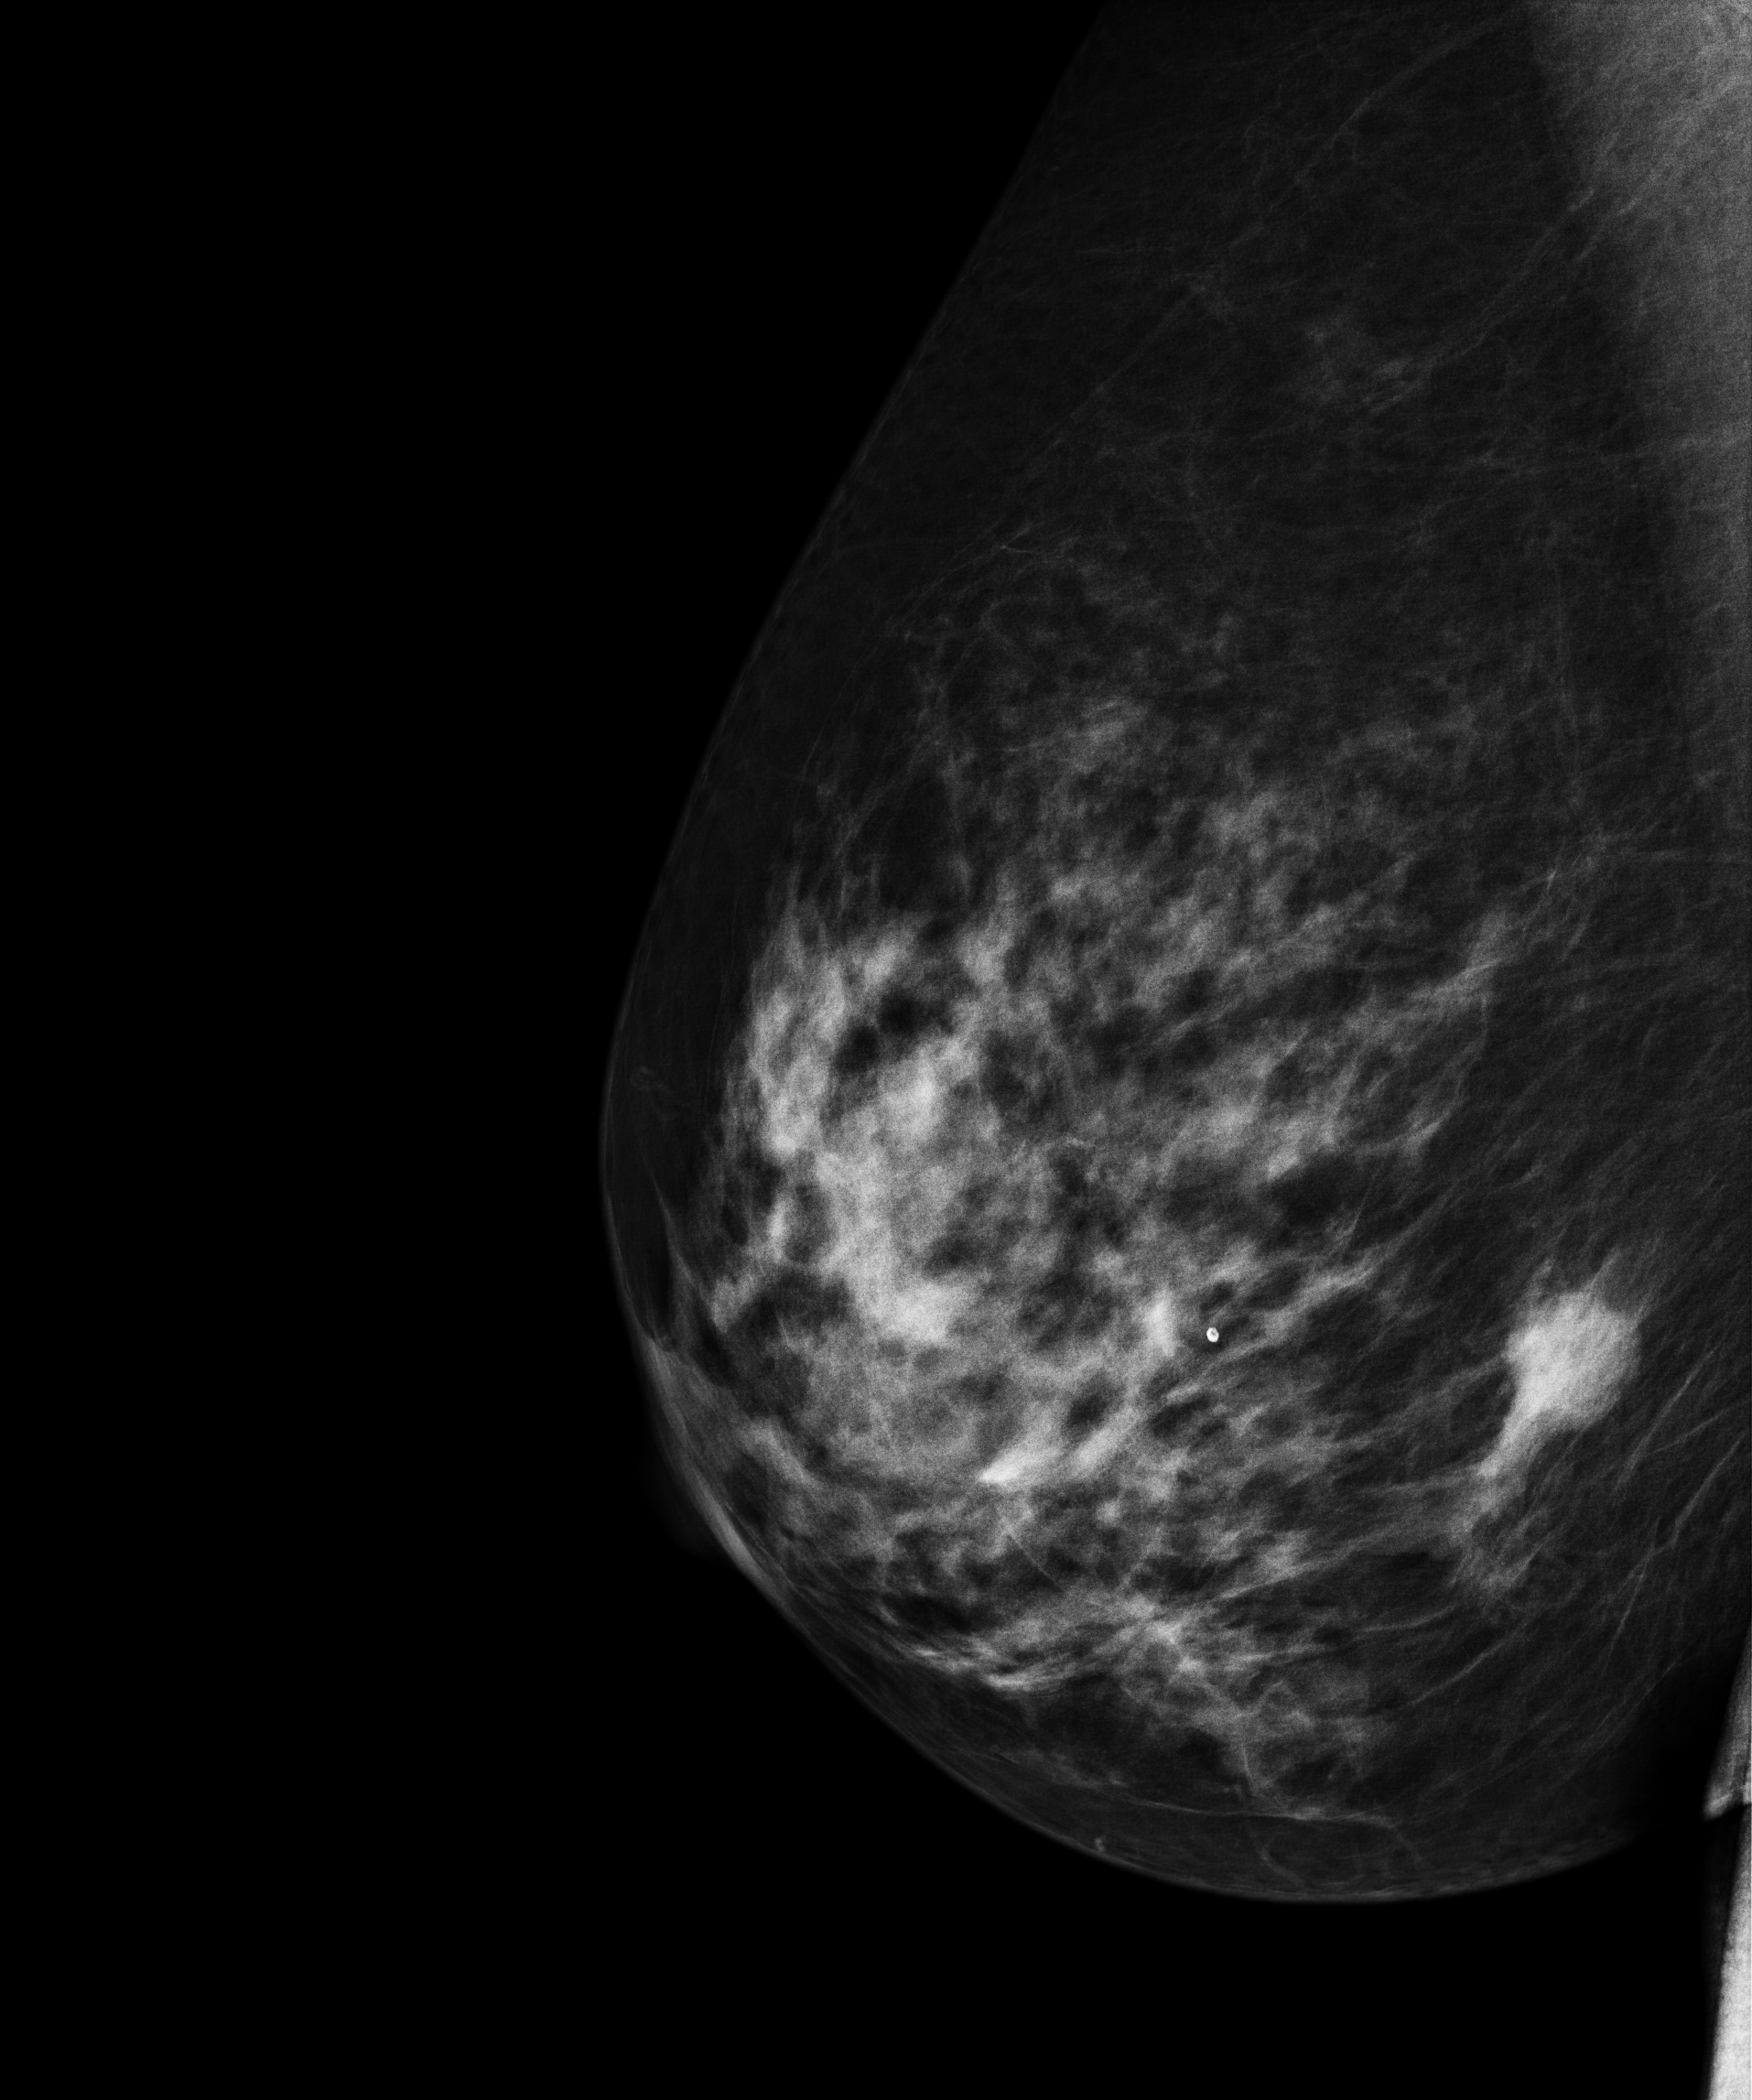
Mammogram — right medio-lateral oblique. 55-year-old patient.
This breast has a mass, pathology-confirmed malignant. Molecular subtype: luminal B.